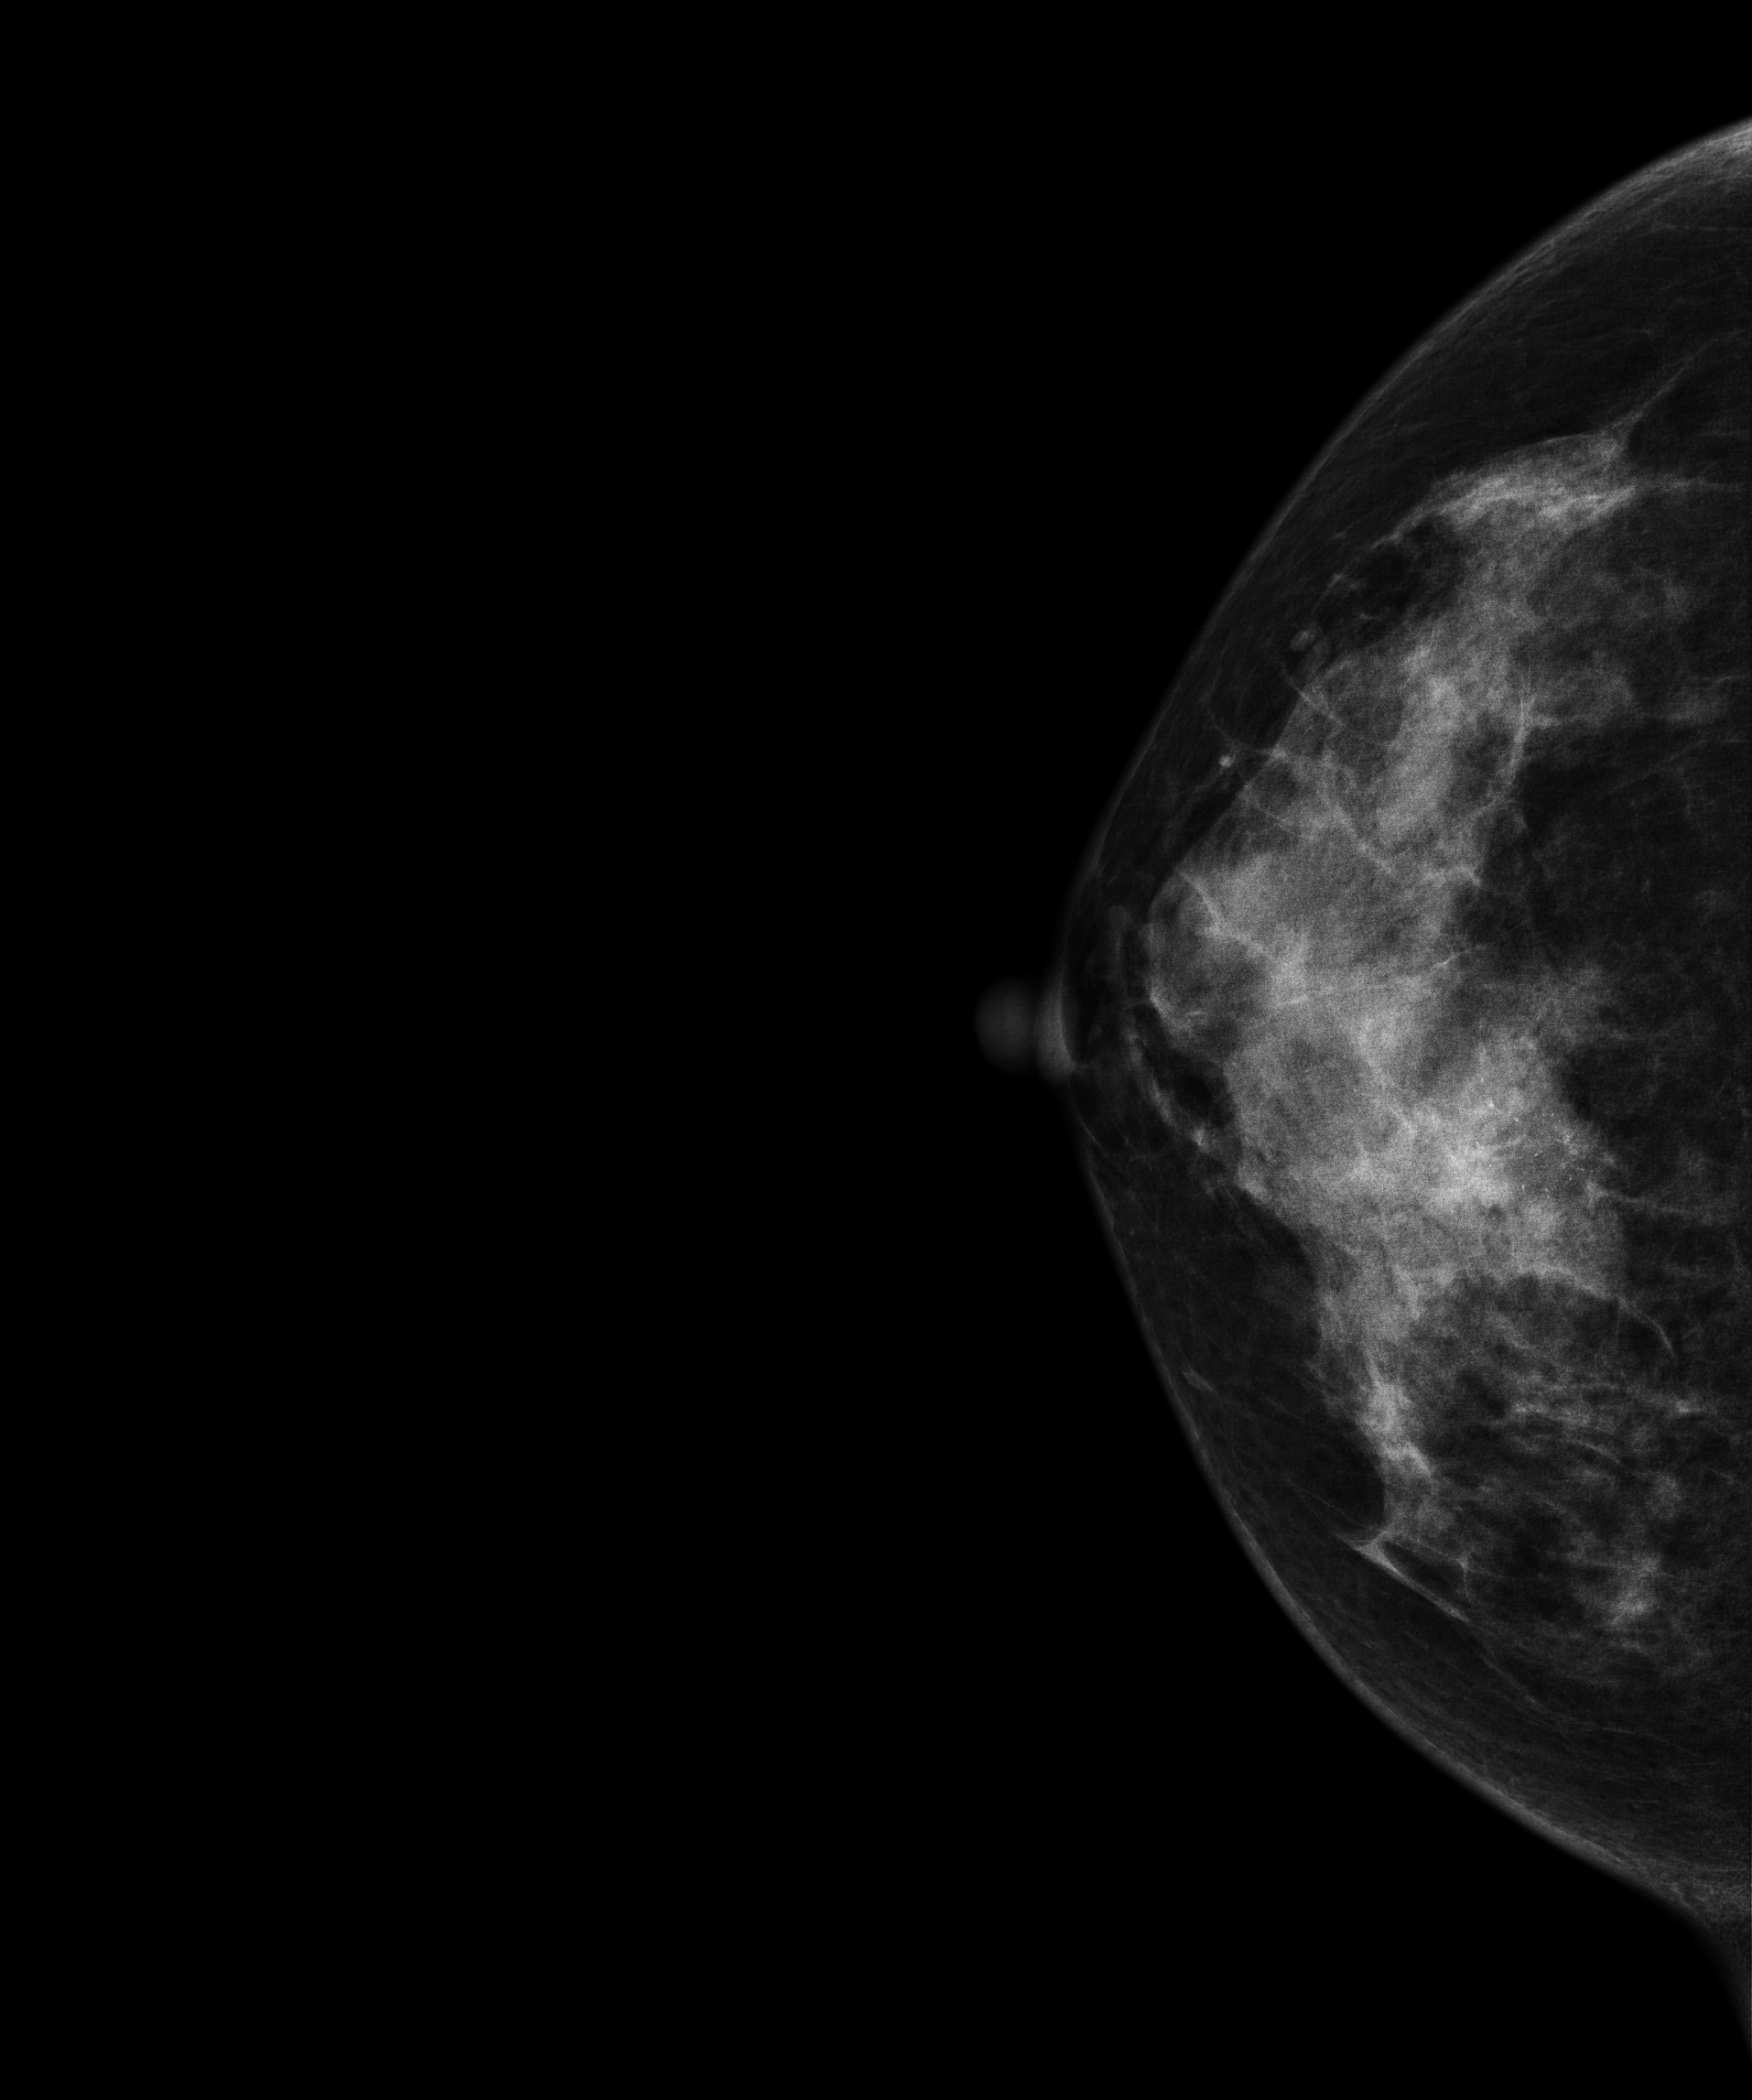
Digital mammography. Right breast, cranio-caudal projection. Patient age 37.
This breast has a mass and calcifications, histologically confirmed malignant. Molecular subtype: luminal B.